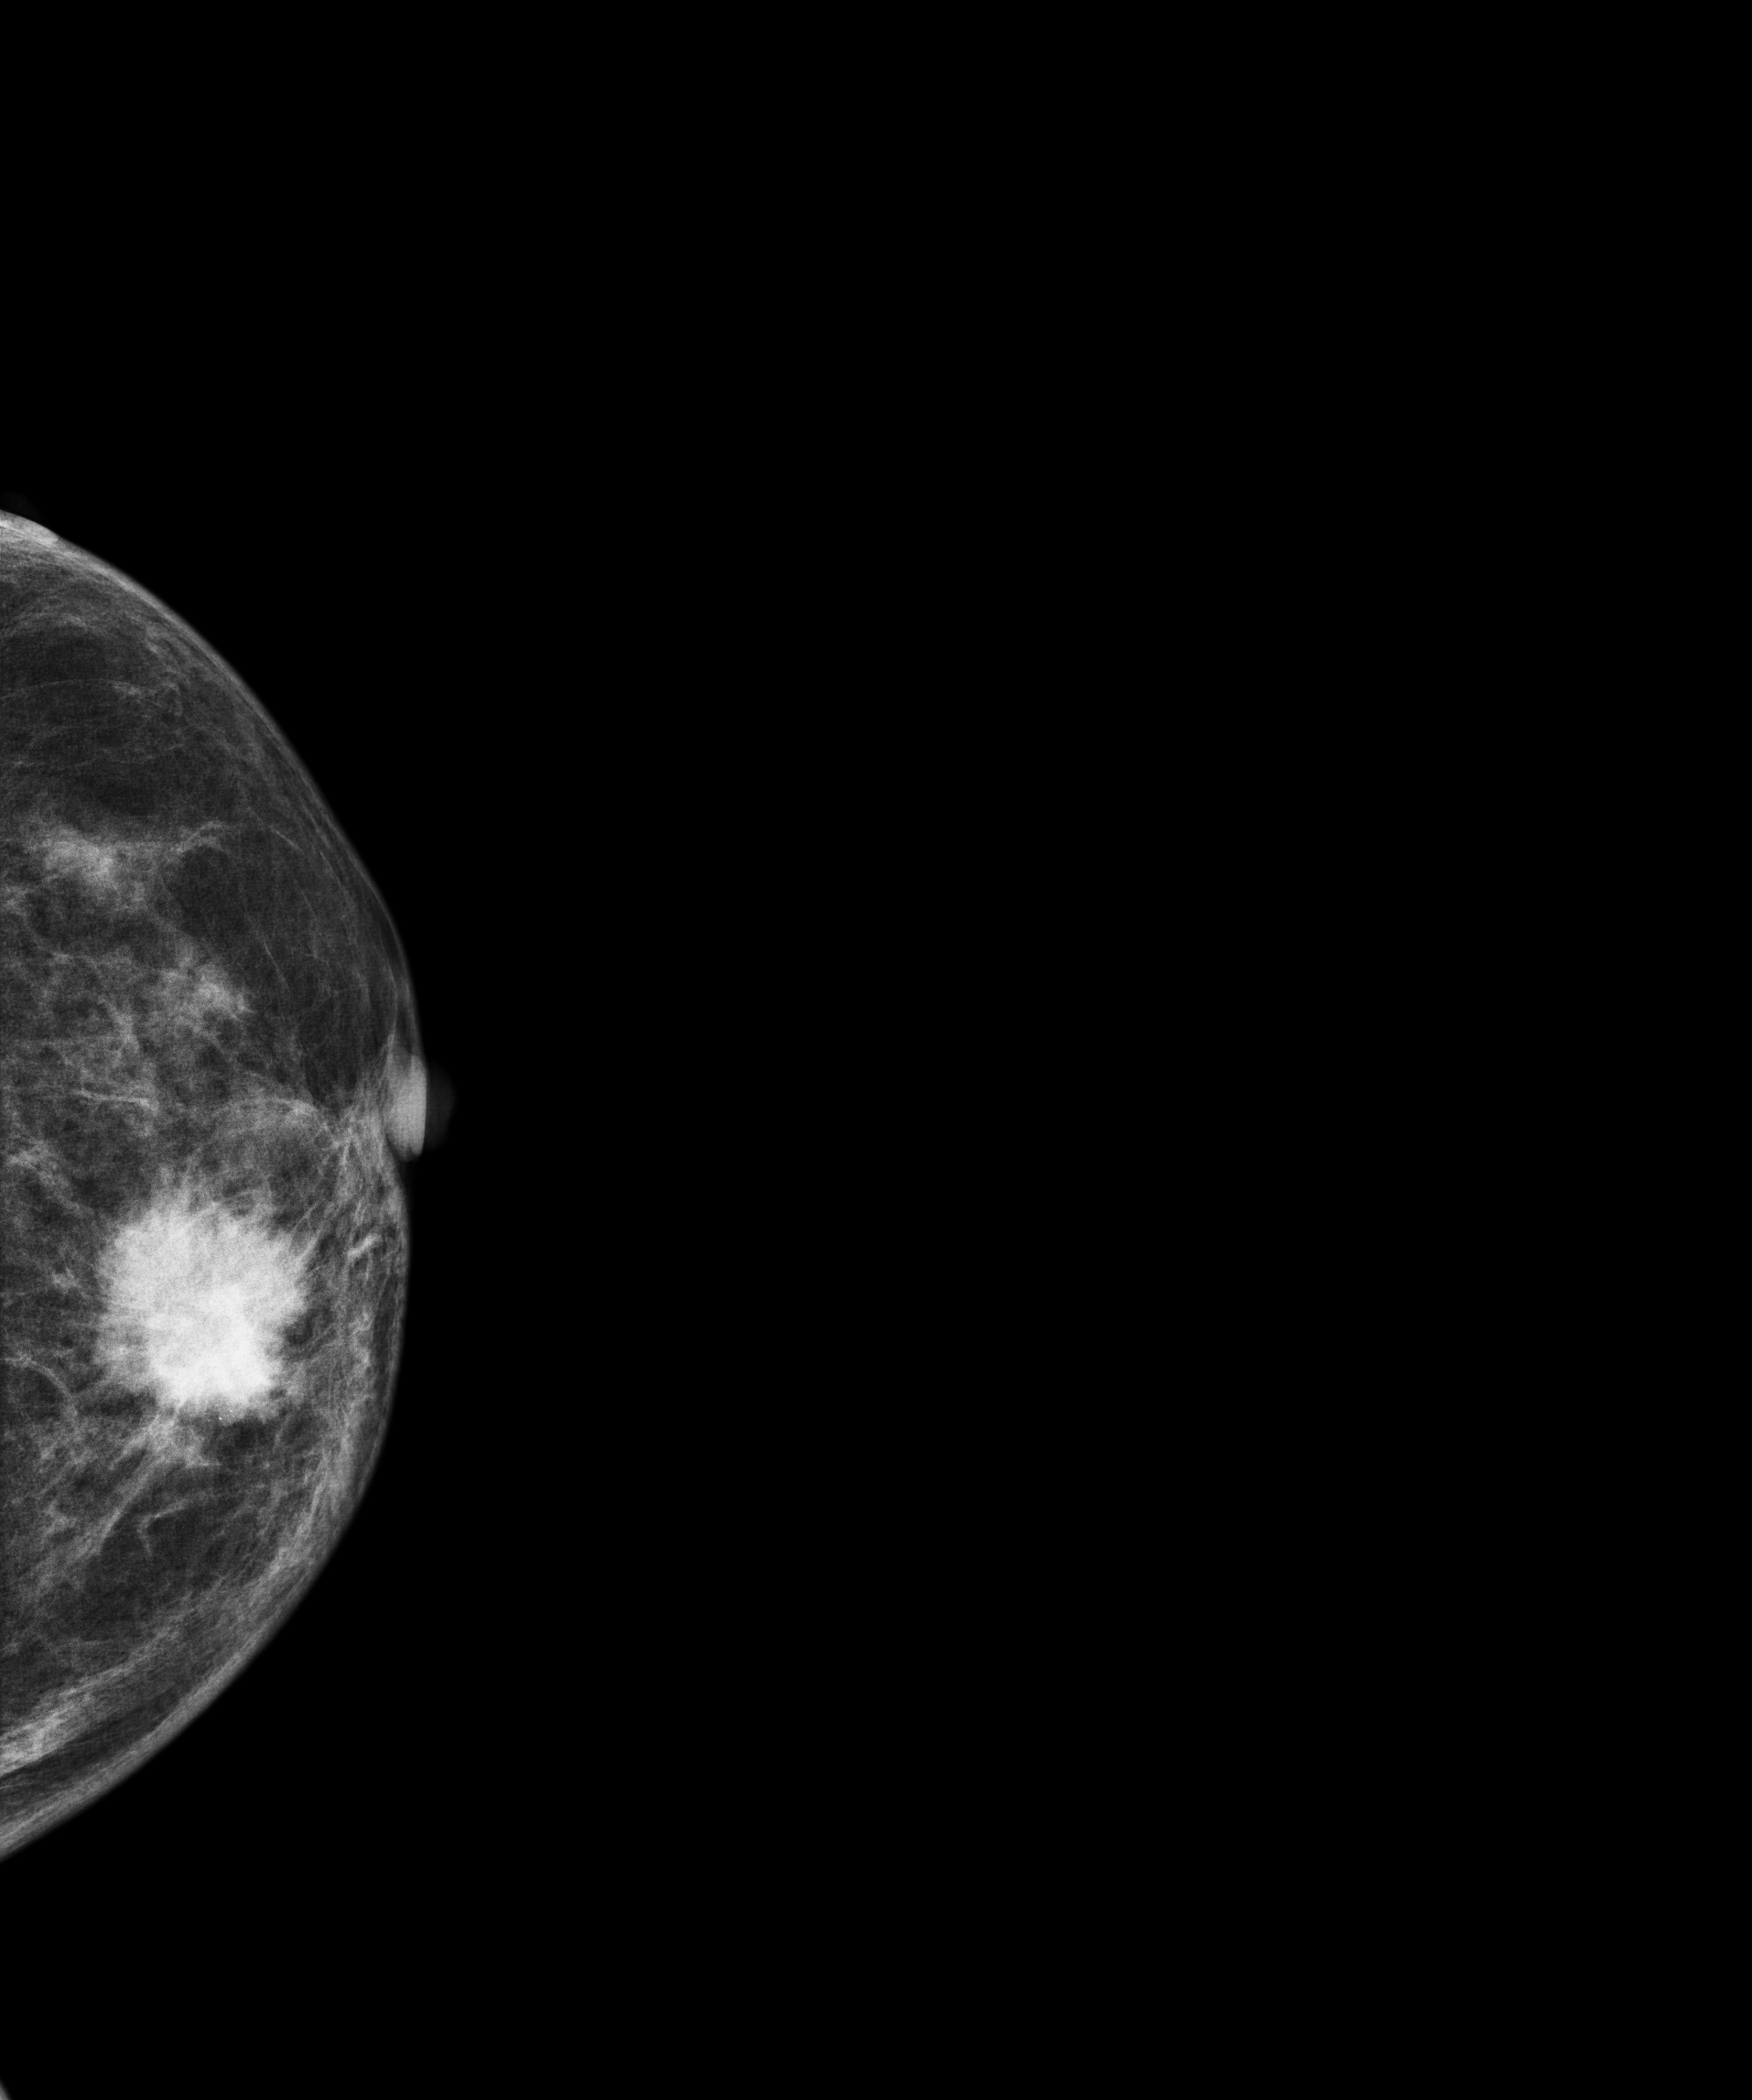
Mammogram, left breast, cranio-caudal view. 65 y/o patient.
This breast has a mass, biopsy-confirmed malignant. Molecular subtype: luminal A.